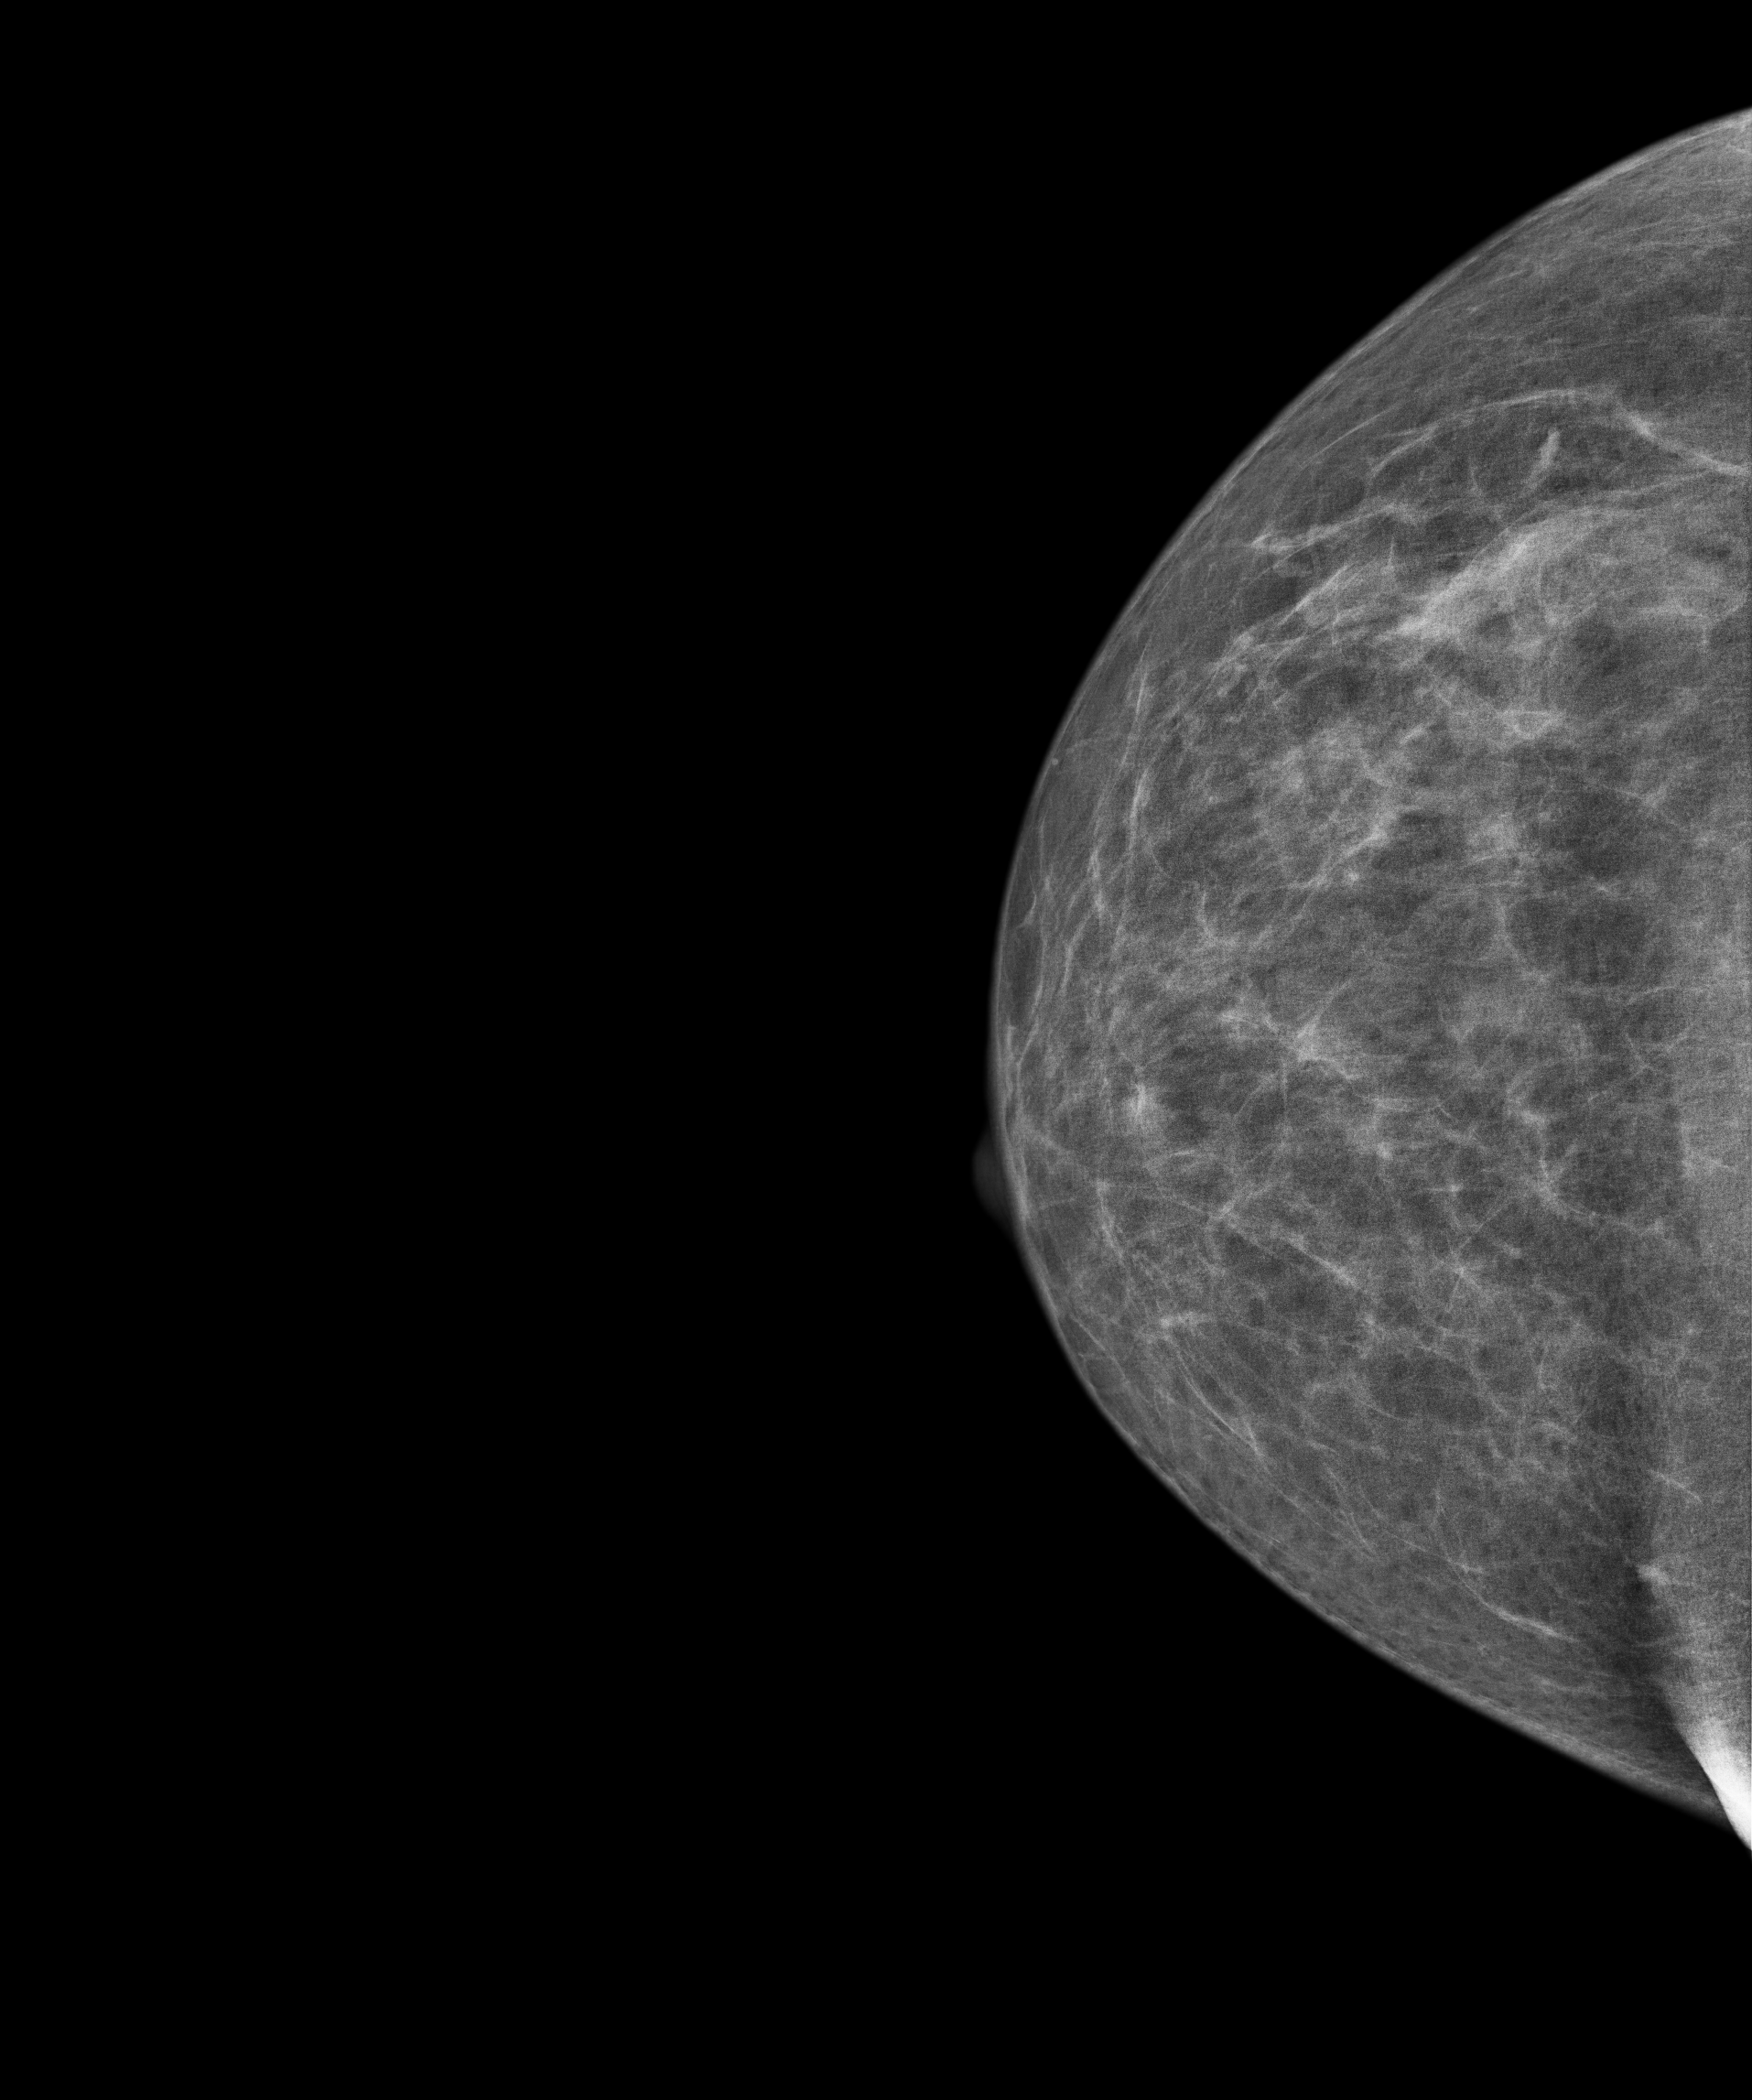
Digital mammography. Right breast, CC projection. 52-year-old patient.
Contralateral breast — no documented abnormality on this side.